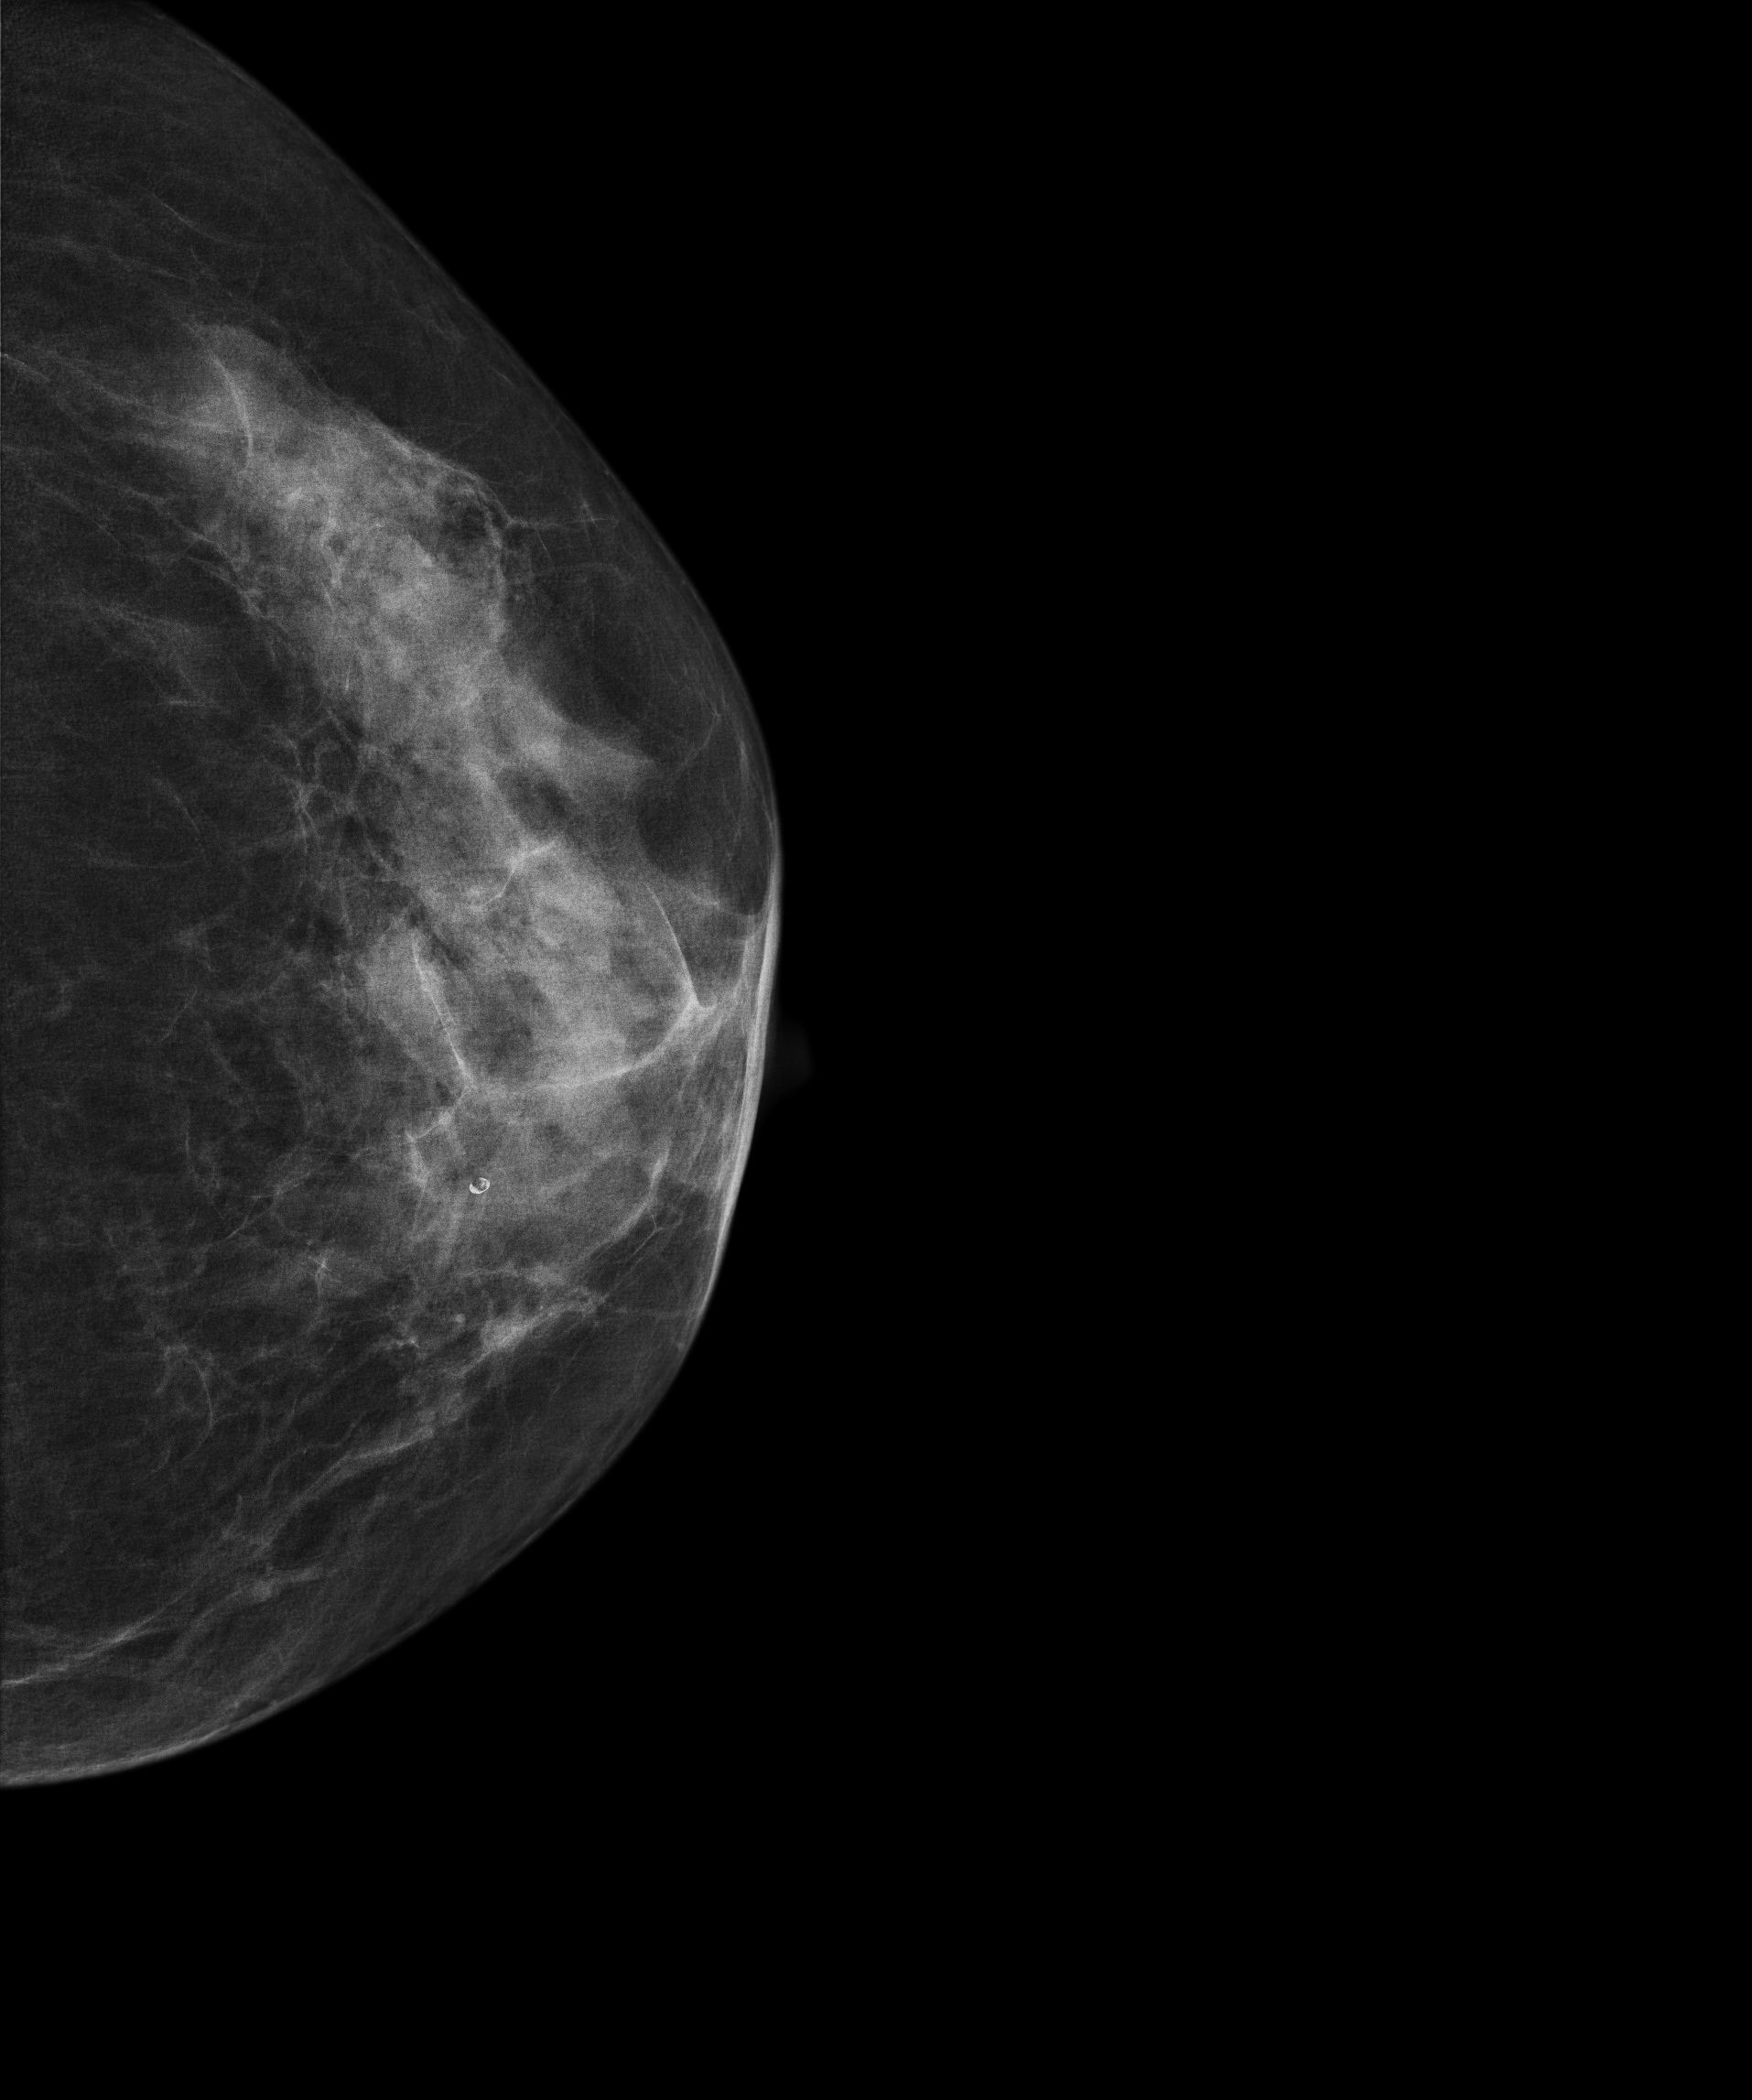
Mammogram, left breast, cranio-caudal view. Patient age 59.
Contralateral breast — no documented abnormality on this side.